Digital mammography. Right breast, cranio-caudal projection. 35-year-old patient.
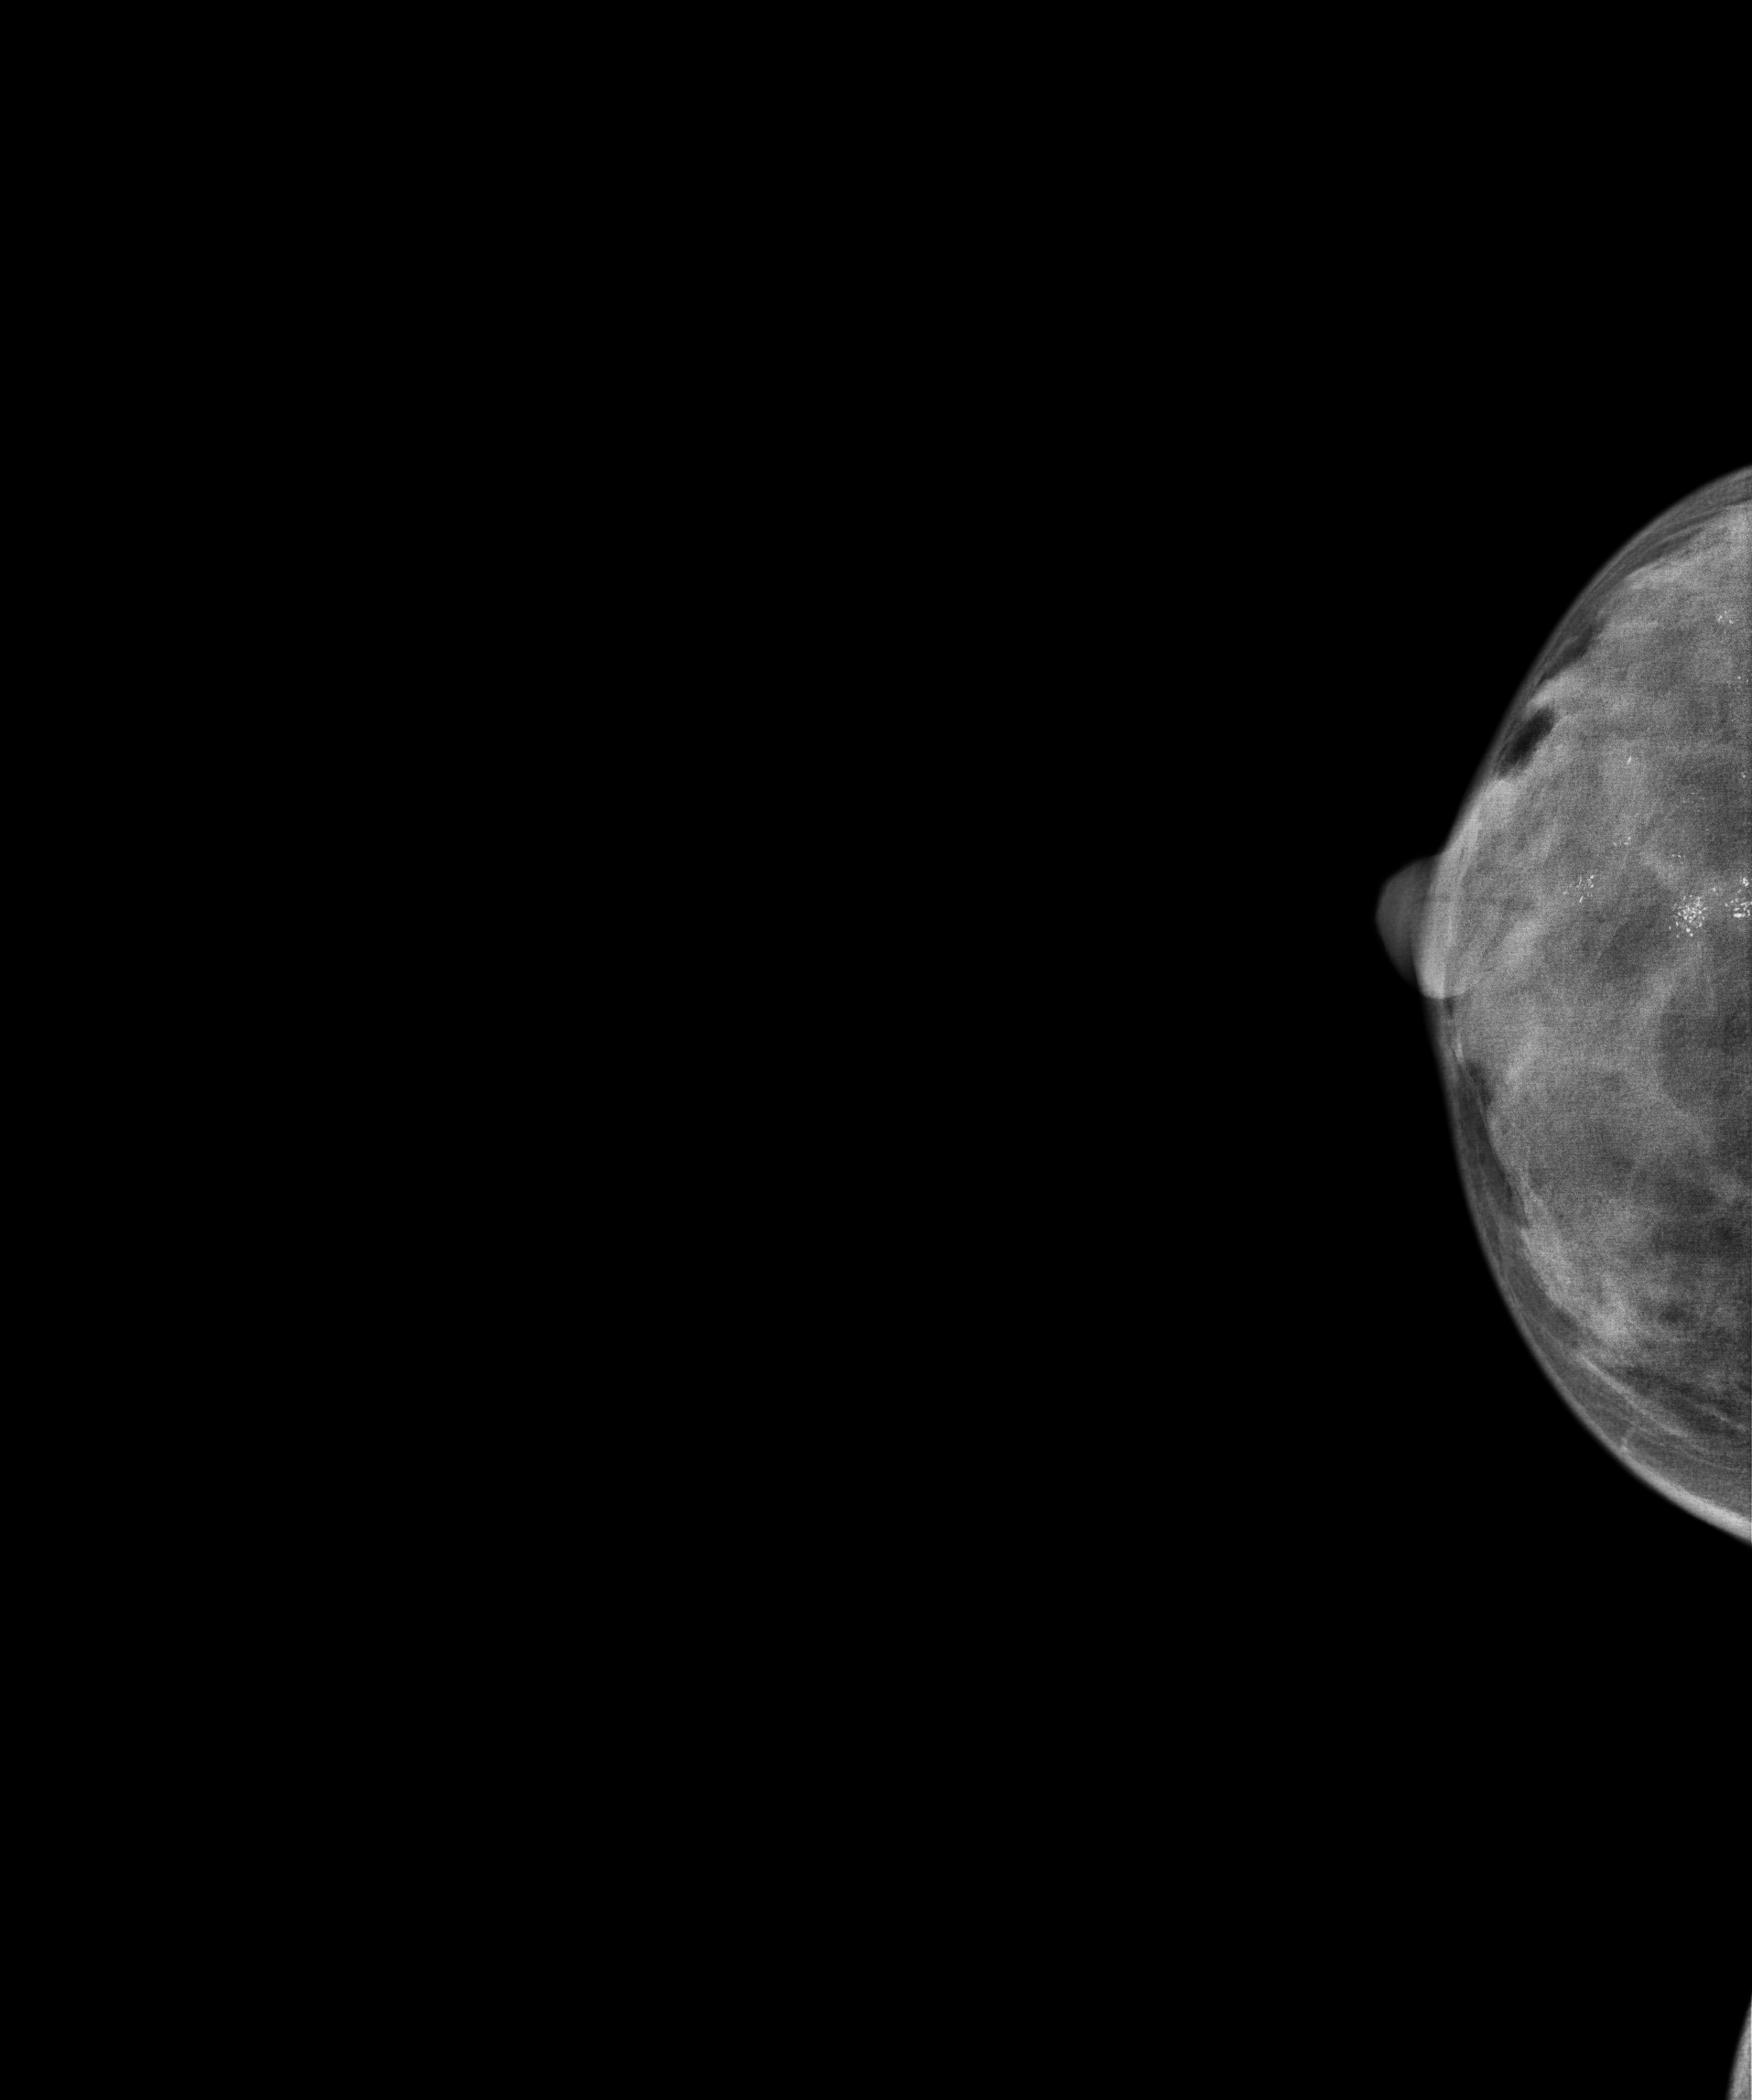
This breast has calcifications, histologically confirmed malignant.